Mammogram — left medio-lateral oblique. 78-year-old patient.
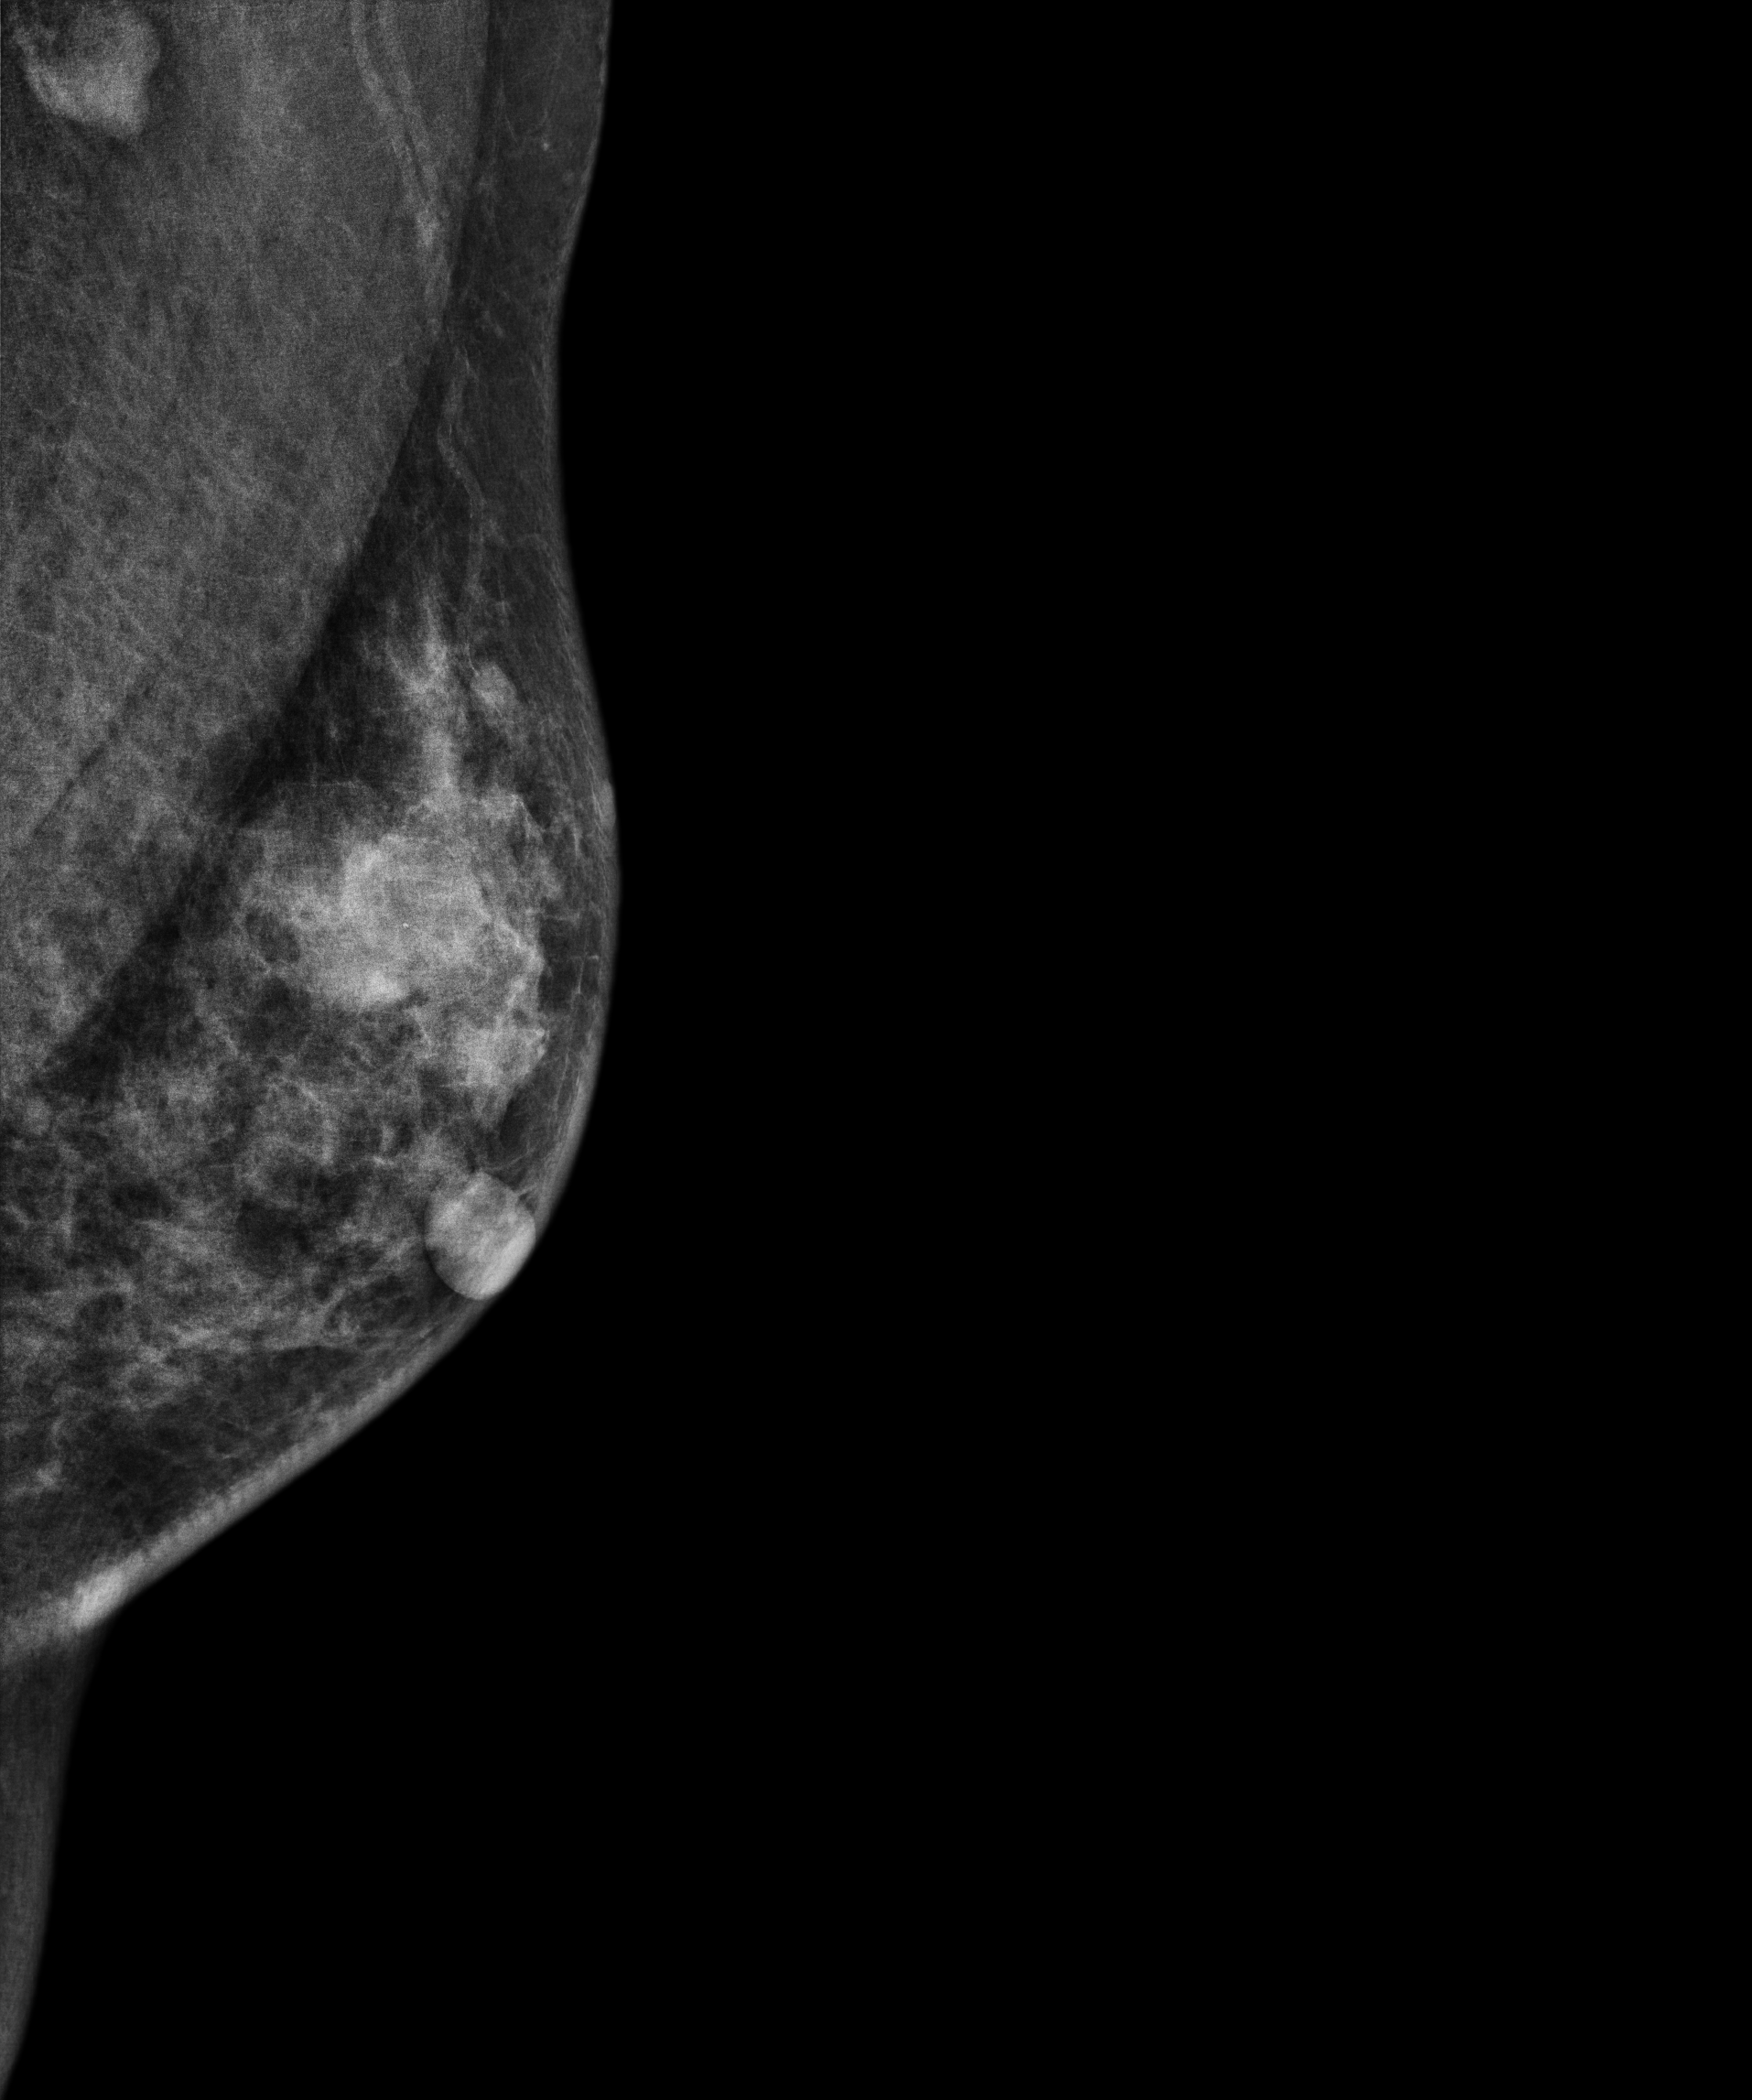
This breast has a mass, biopsy-confirmed malignant. Molecular subtype: HER2-enriched.